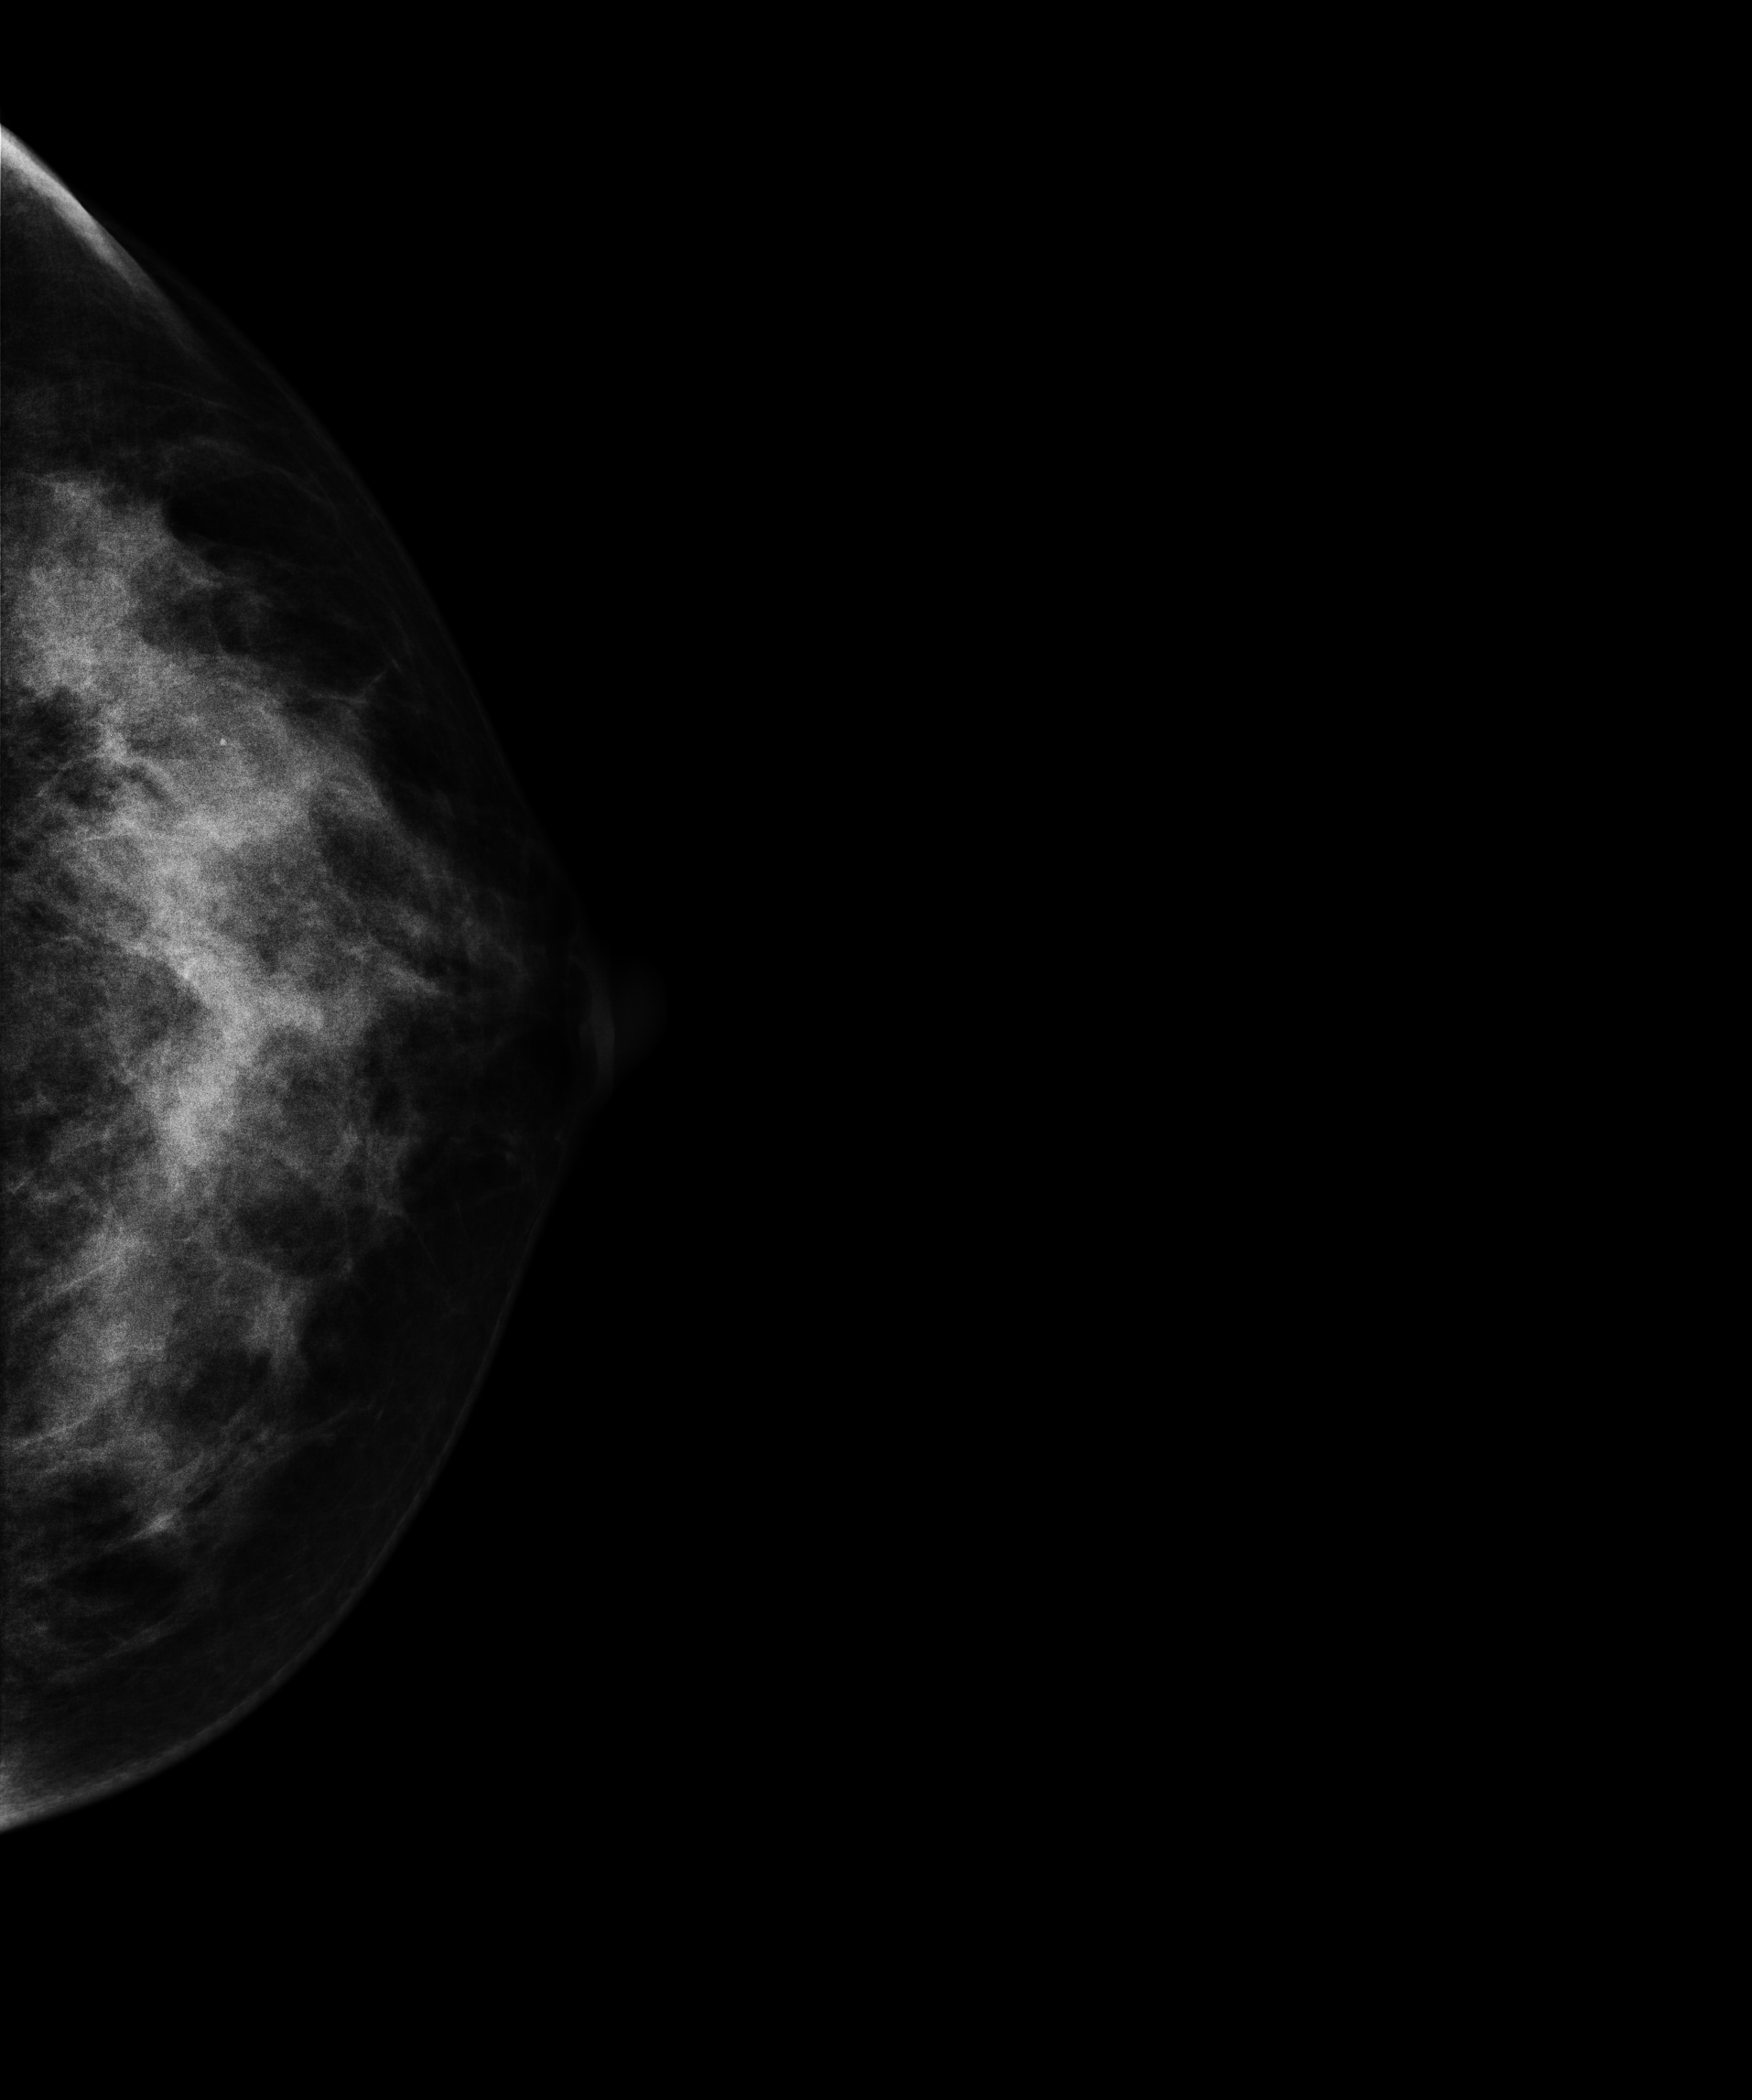
Left-breast mammogram, cranio-caudal. 44 y/o patient.
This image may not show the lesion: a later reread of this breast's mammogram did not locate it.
This breast has a mass, biopsy-proven benign.